Mammogram, left breast, medio-lateral oblique view. Patient age 46.
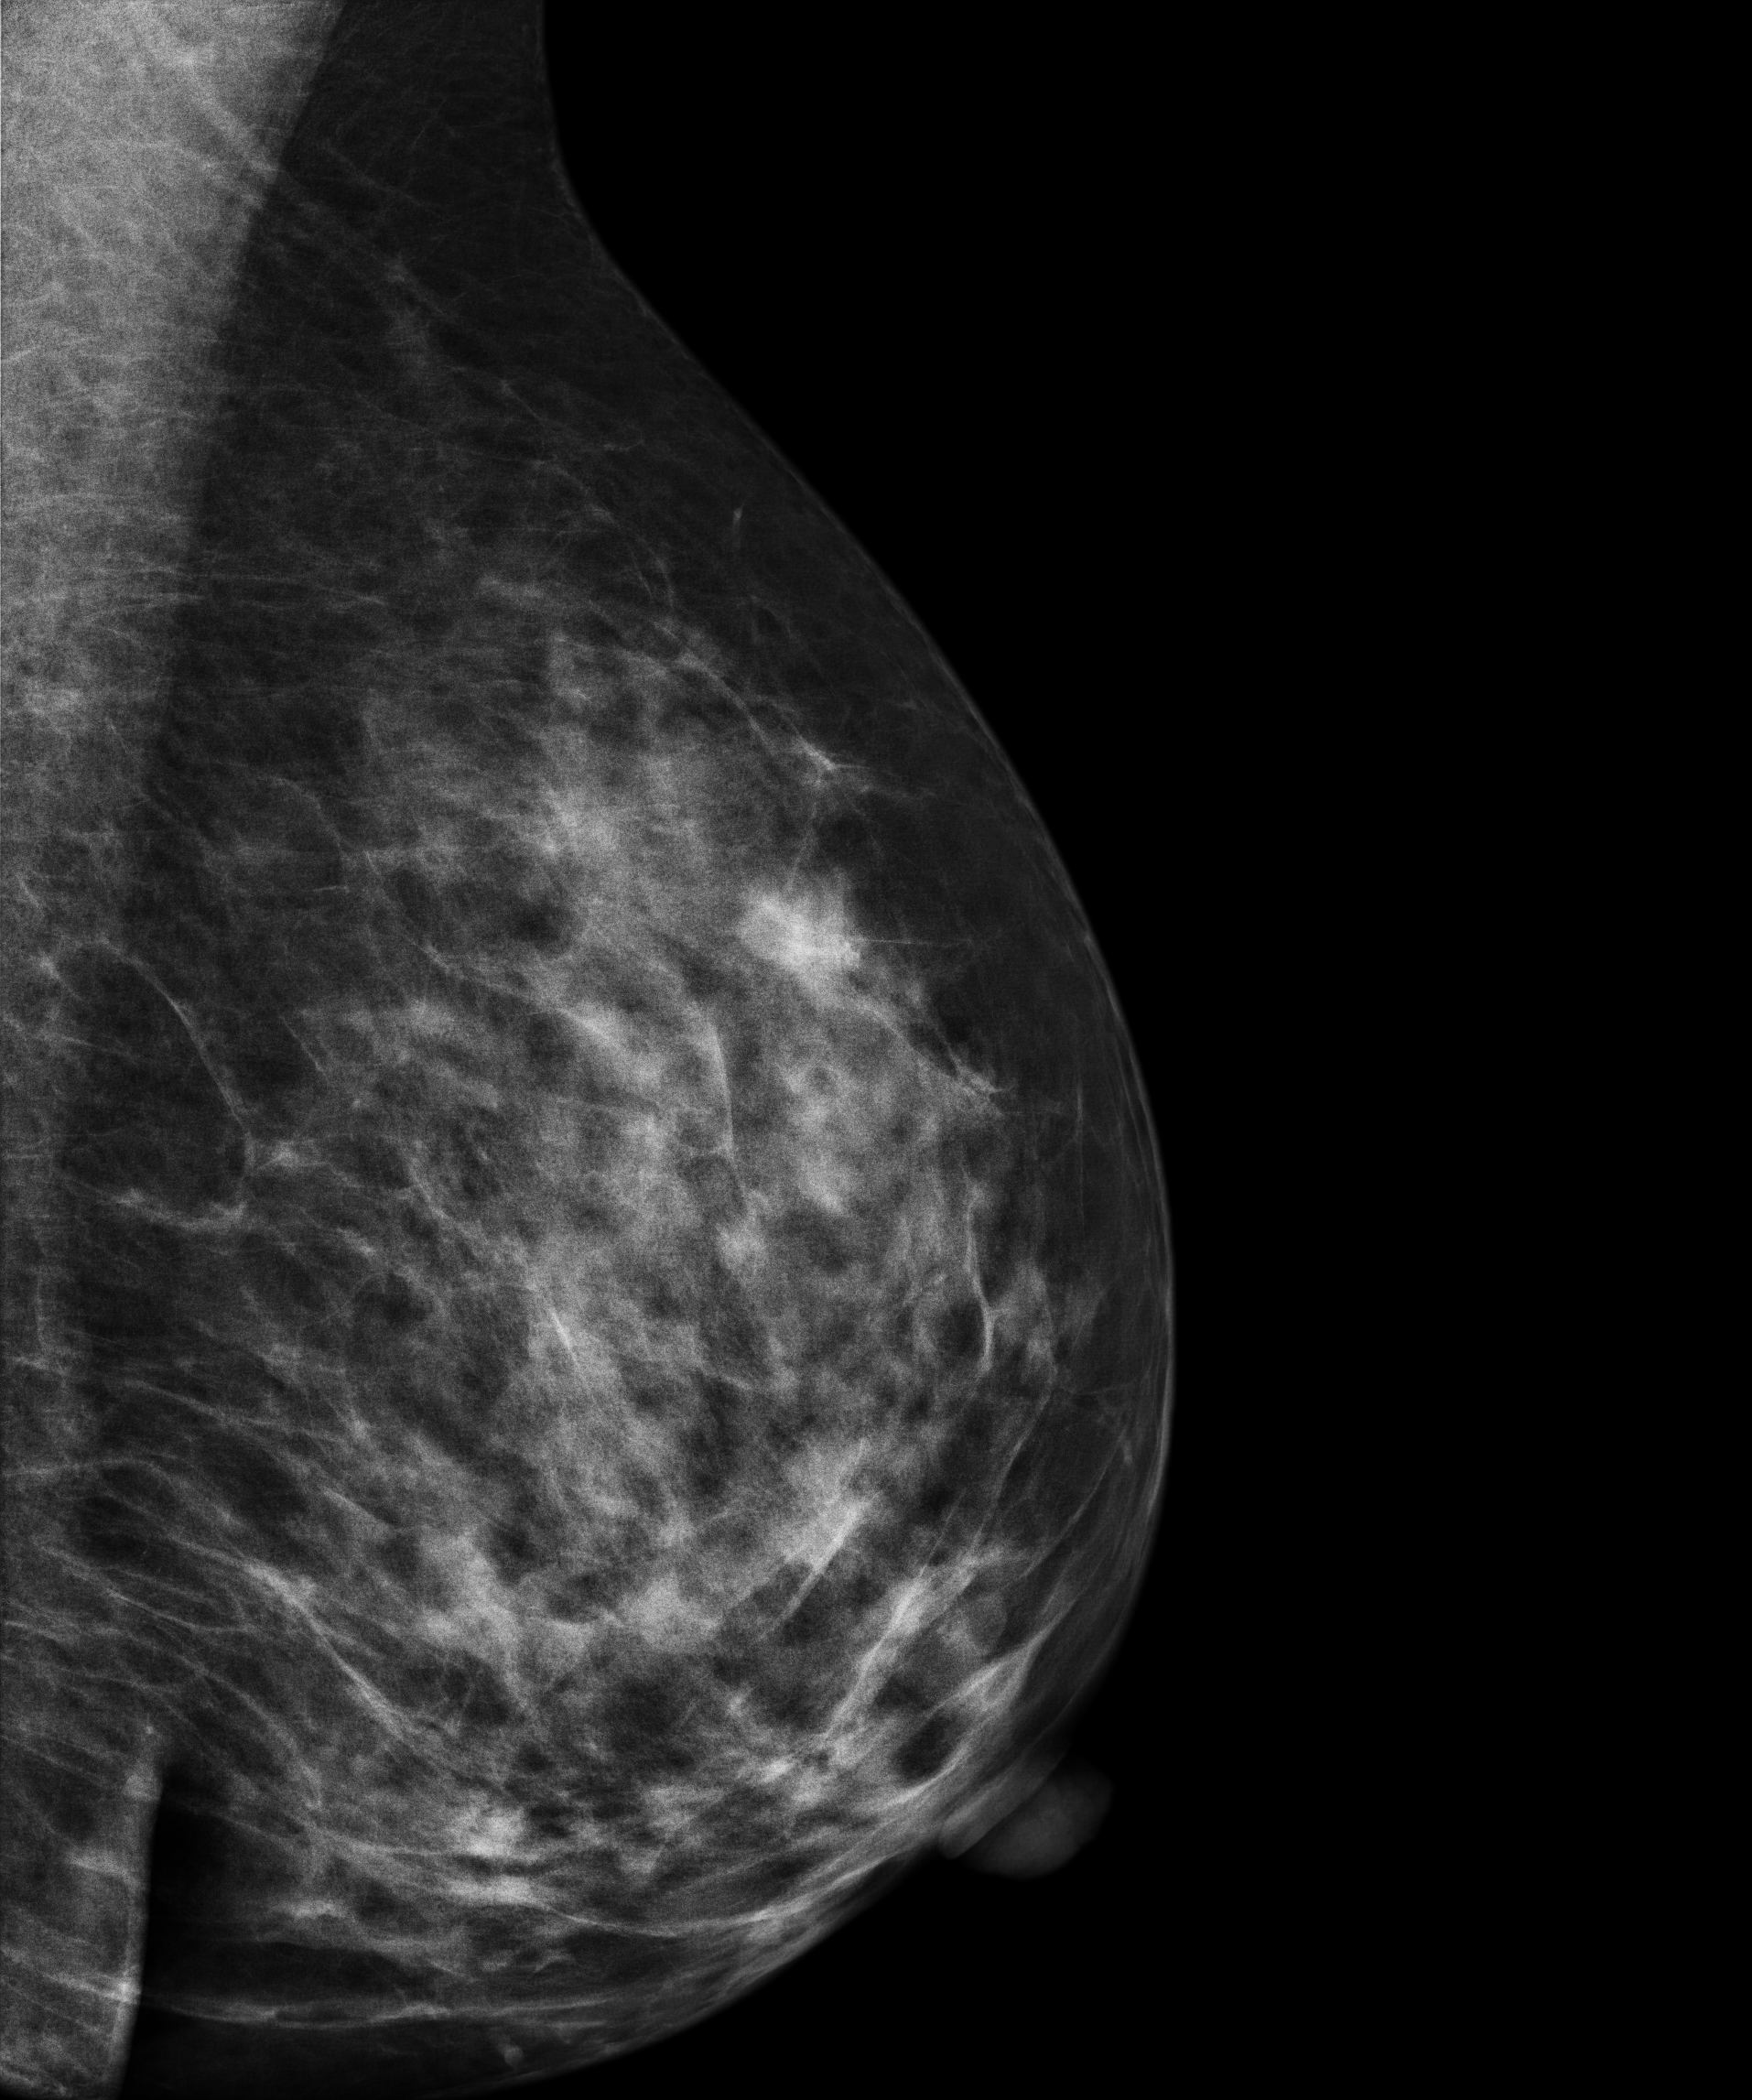
Contralateral breast — no documented abnormality on this side.